Mammogram — left MLO. 51 y/o patient.
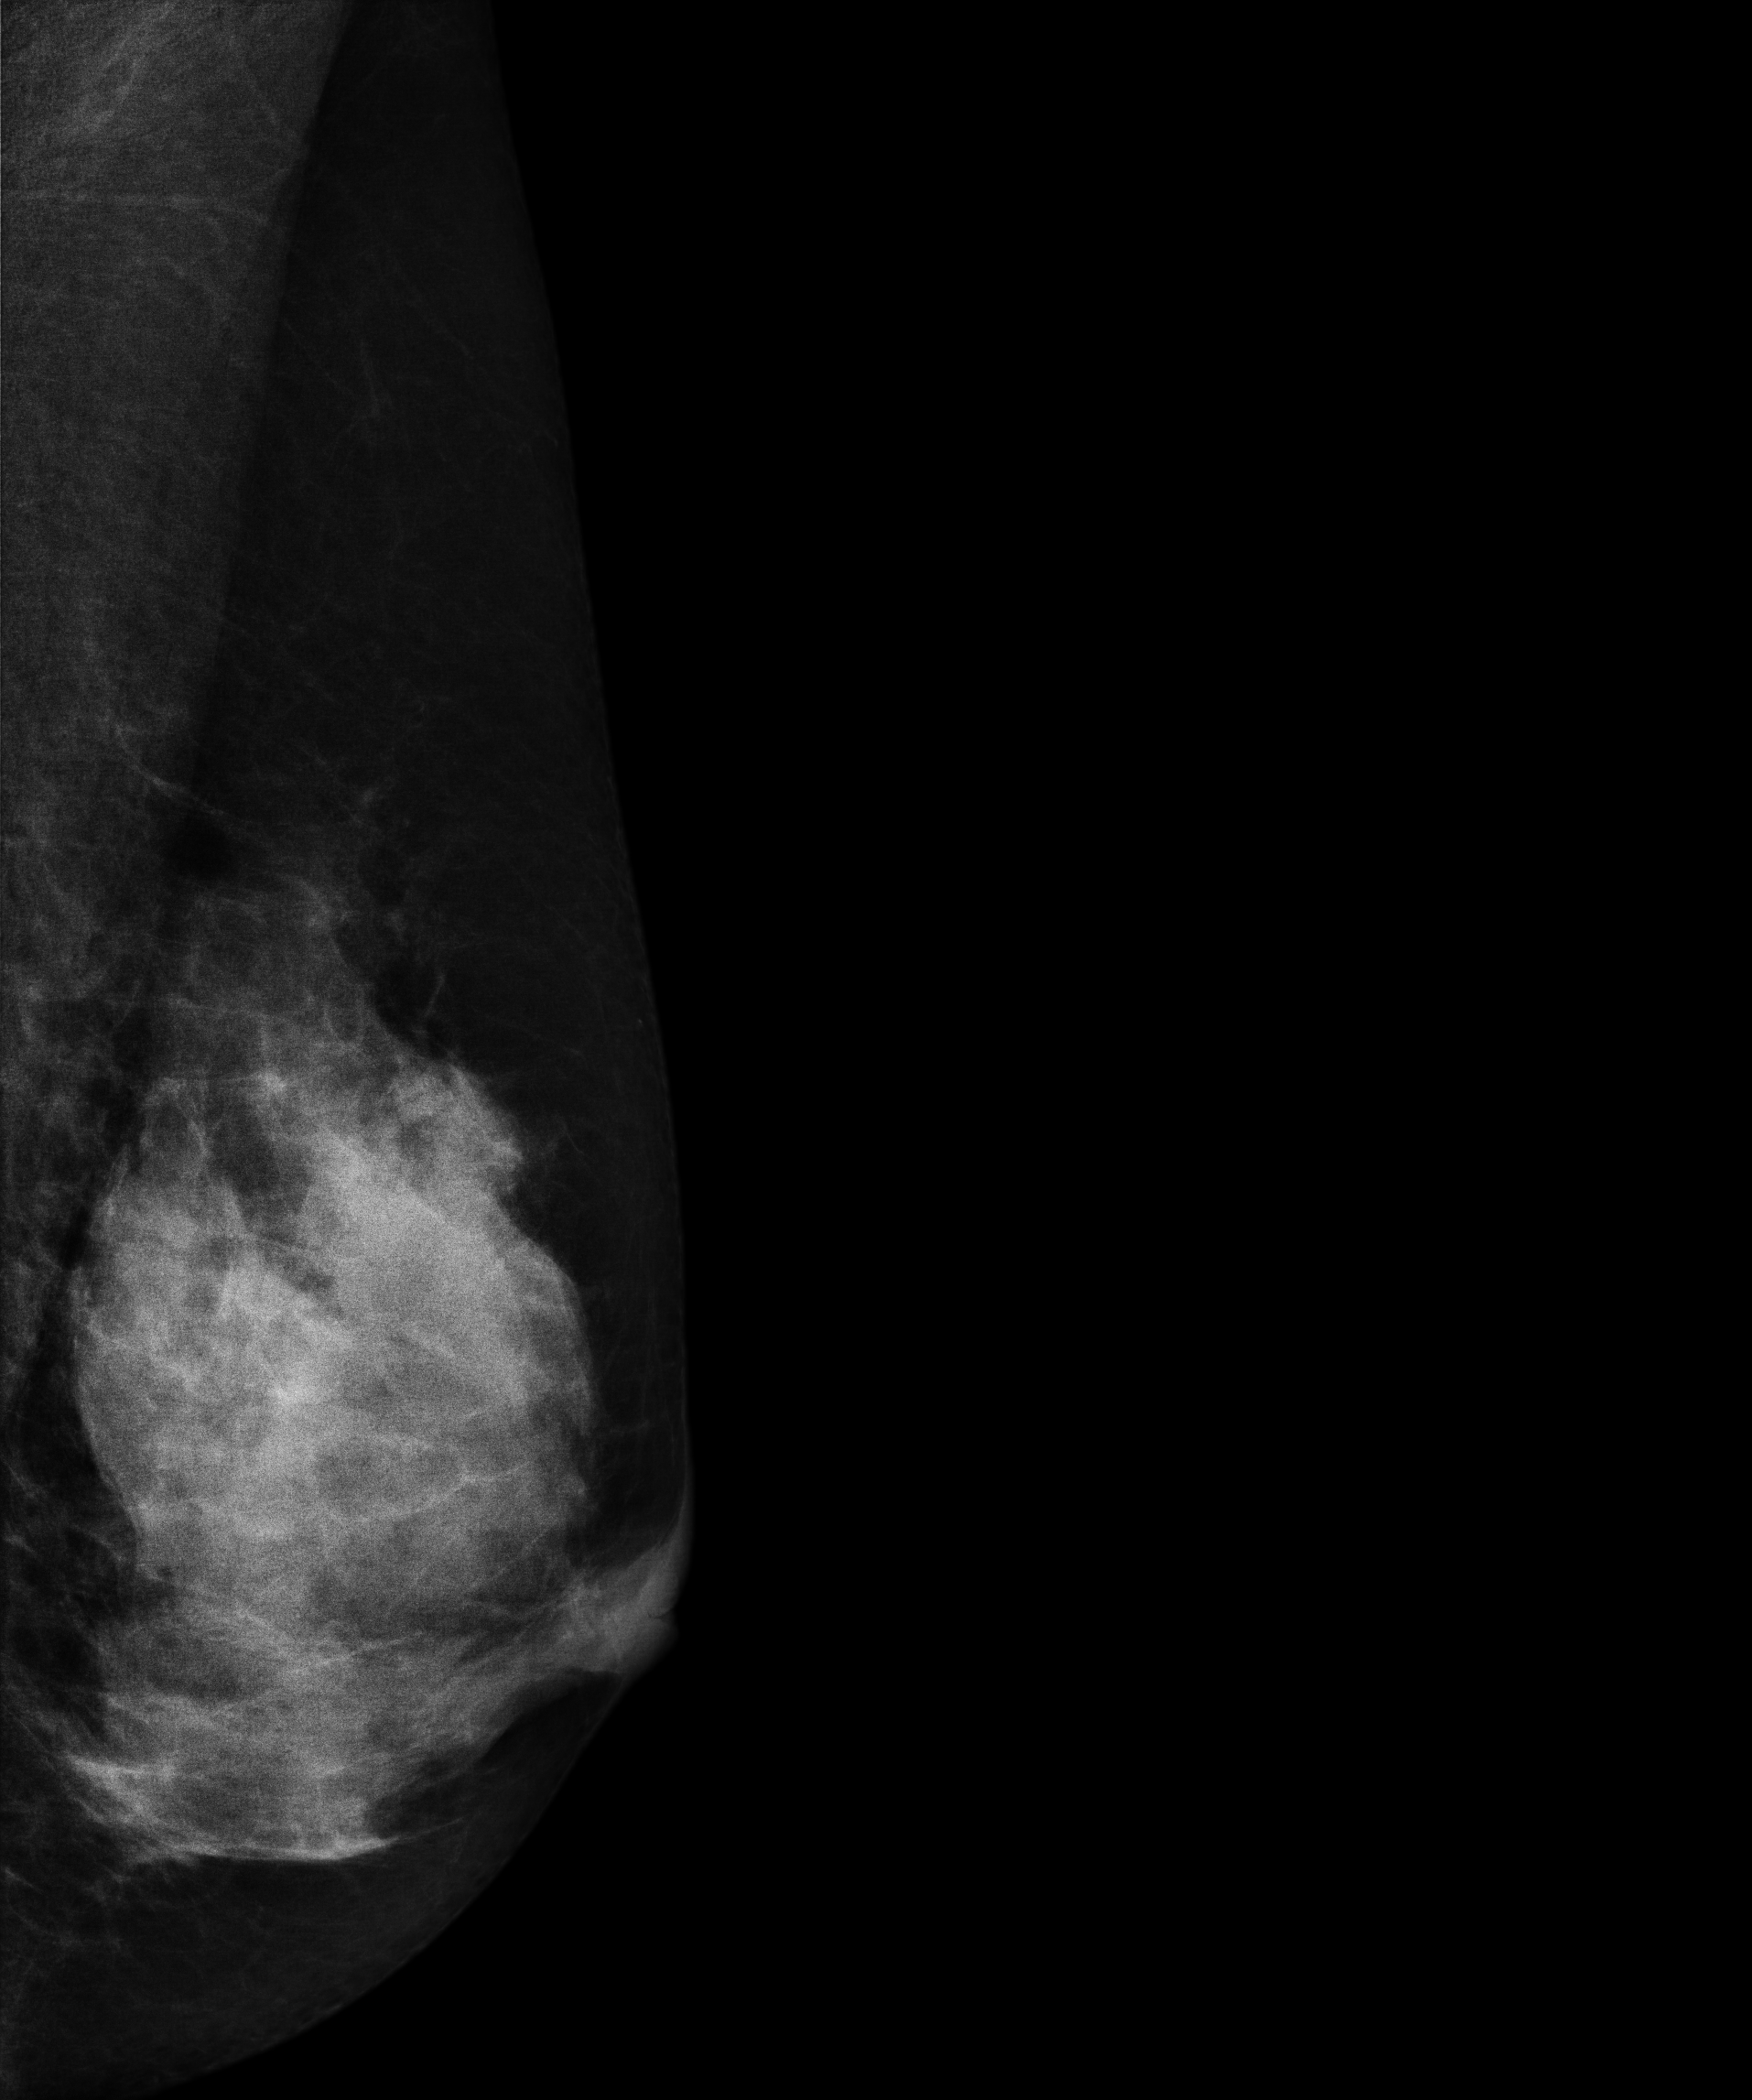
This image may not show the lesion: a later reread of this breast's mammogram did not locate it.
This breast has a mass, pathology-confirmed benign.